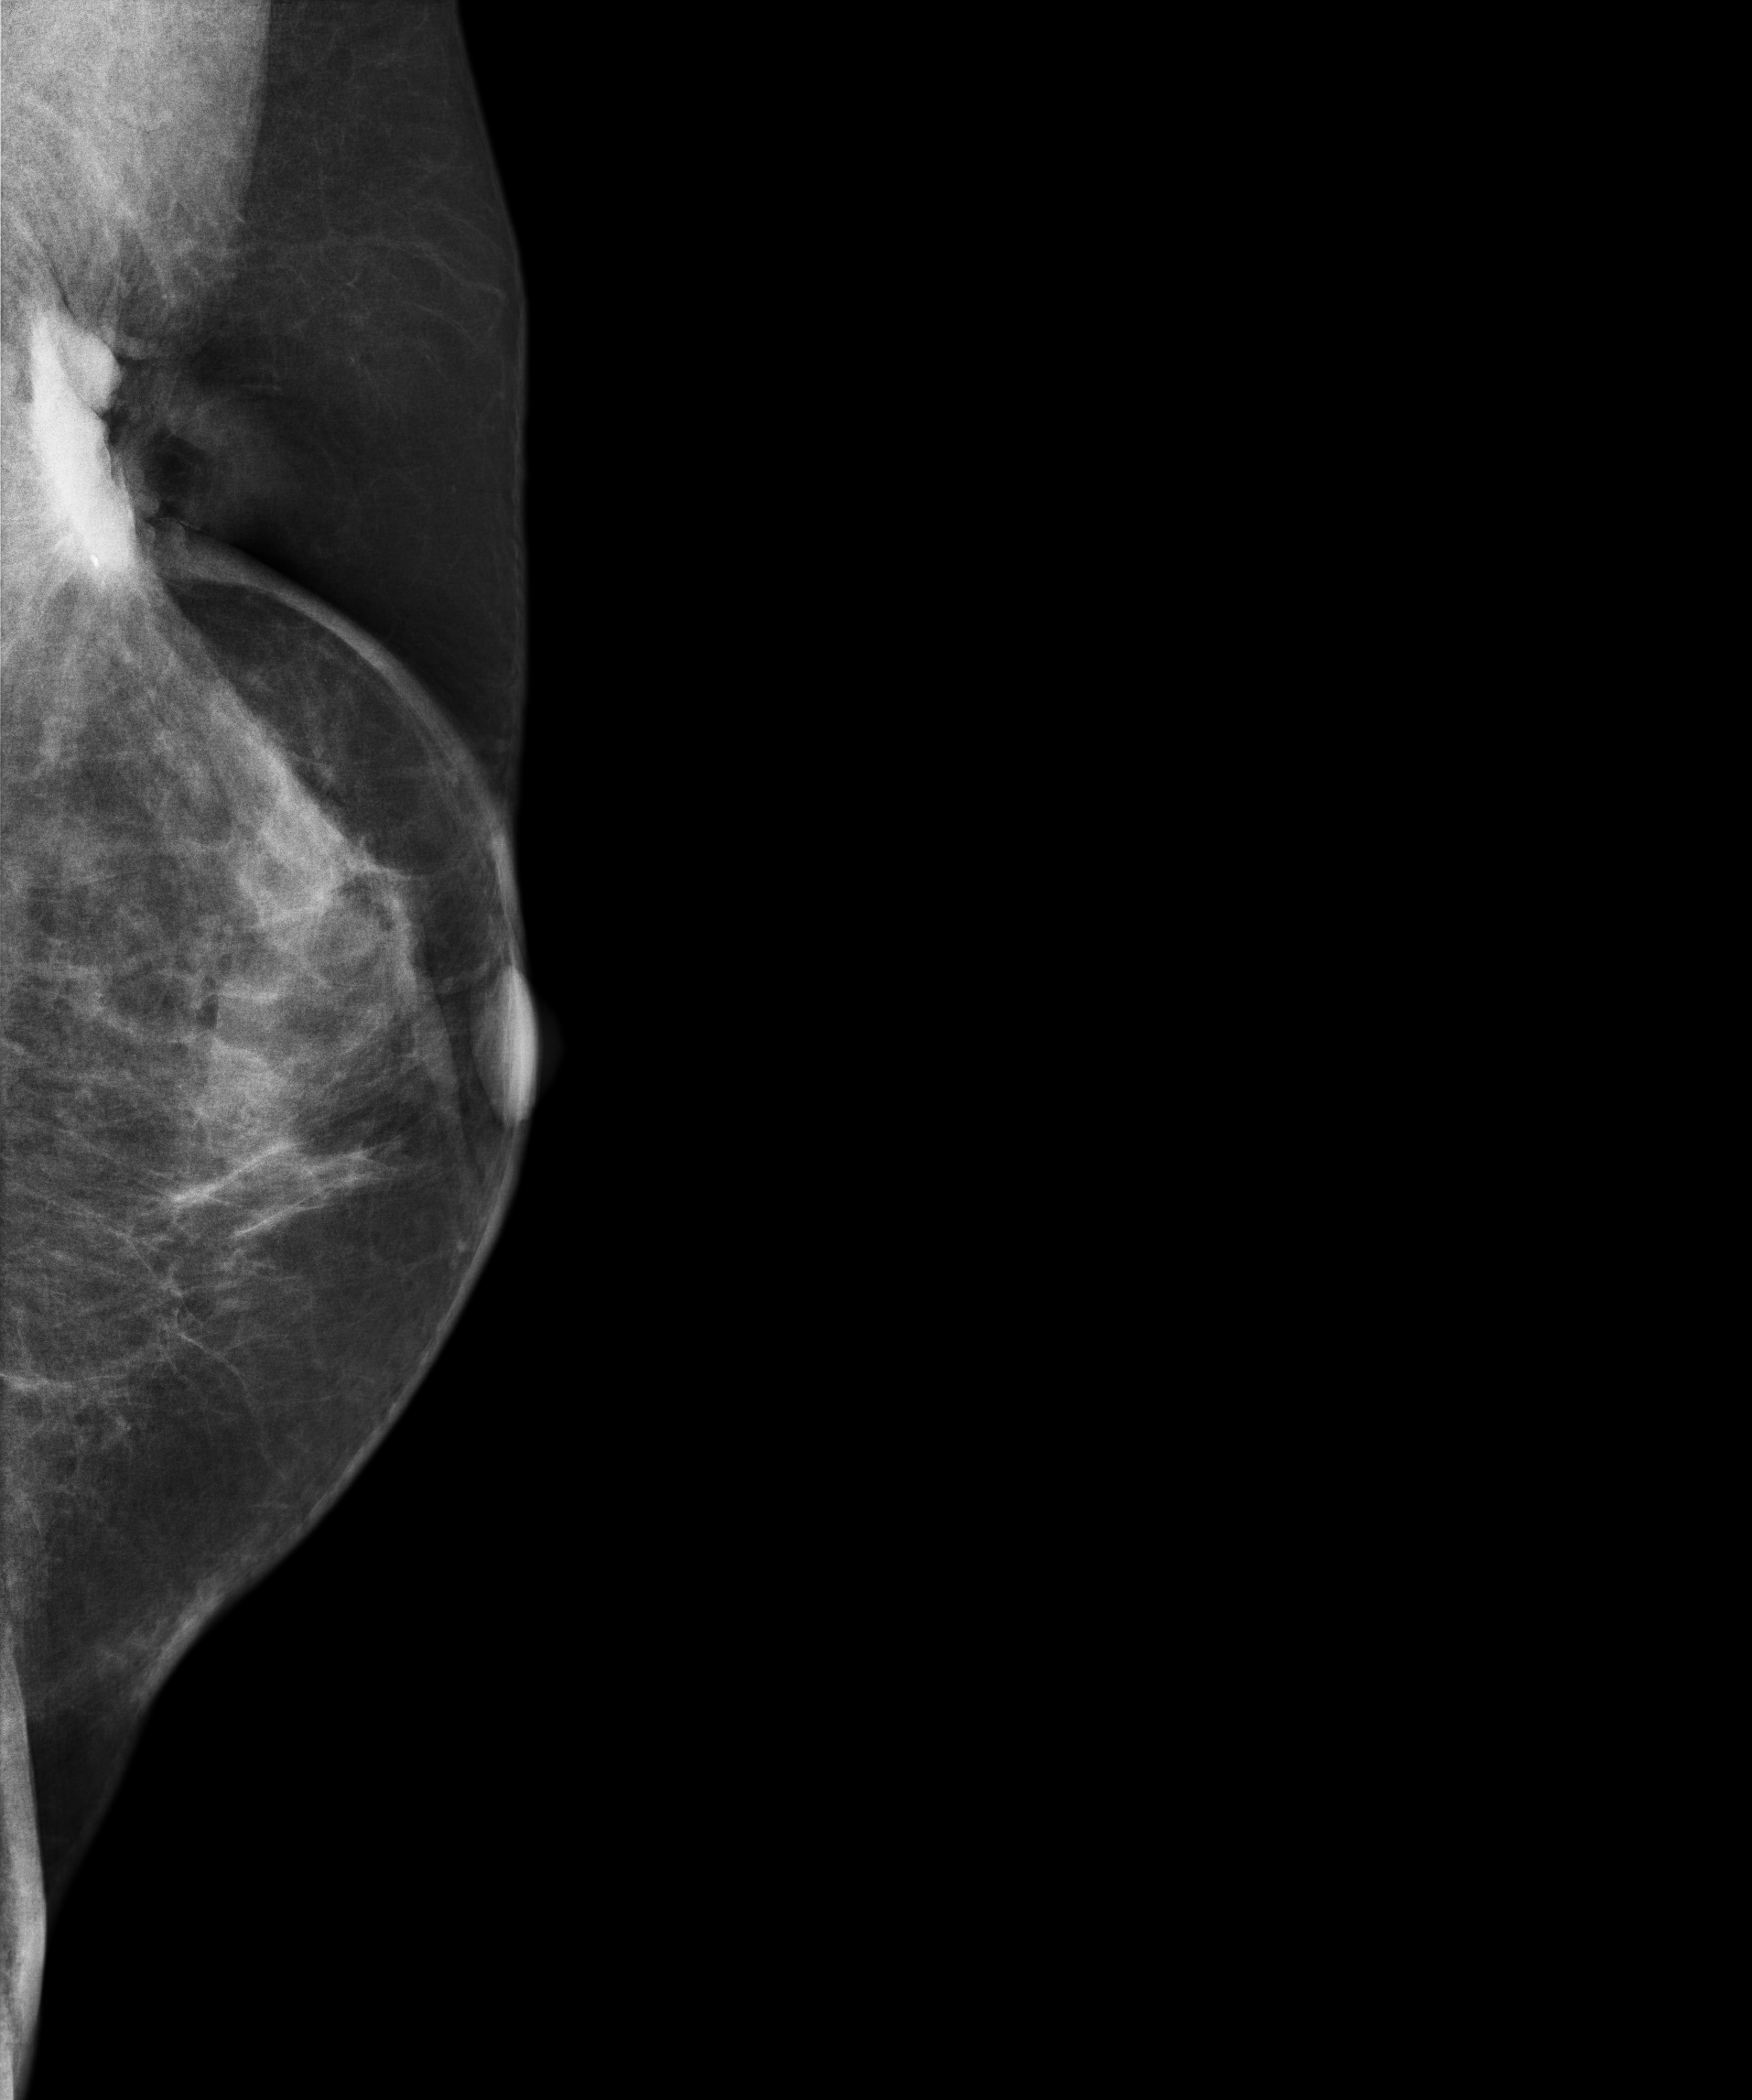
Mammogram, left breast, MLO view. 57 y/o patient.
This breast has a mass, pathology-confirmed malignant.